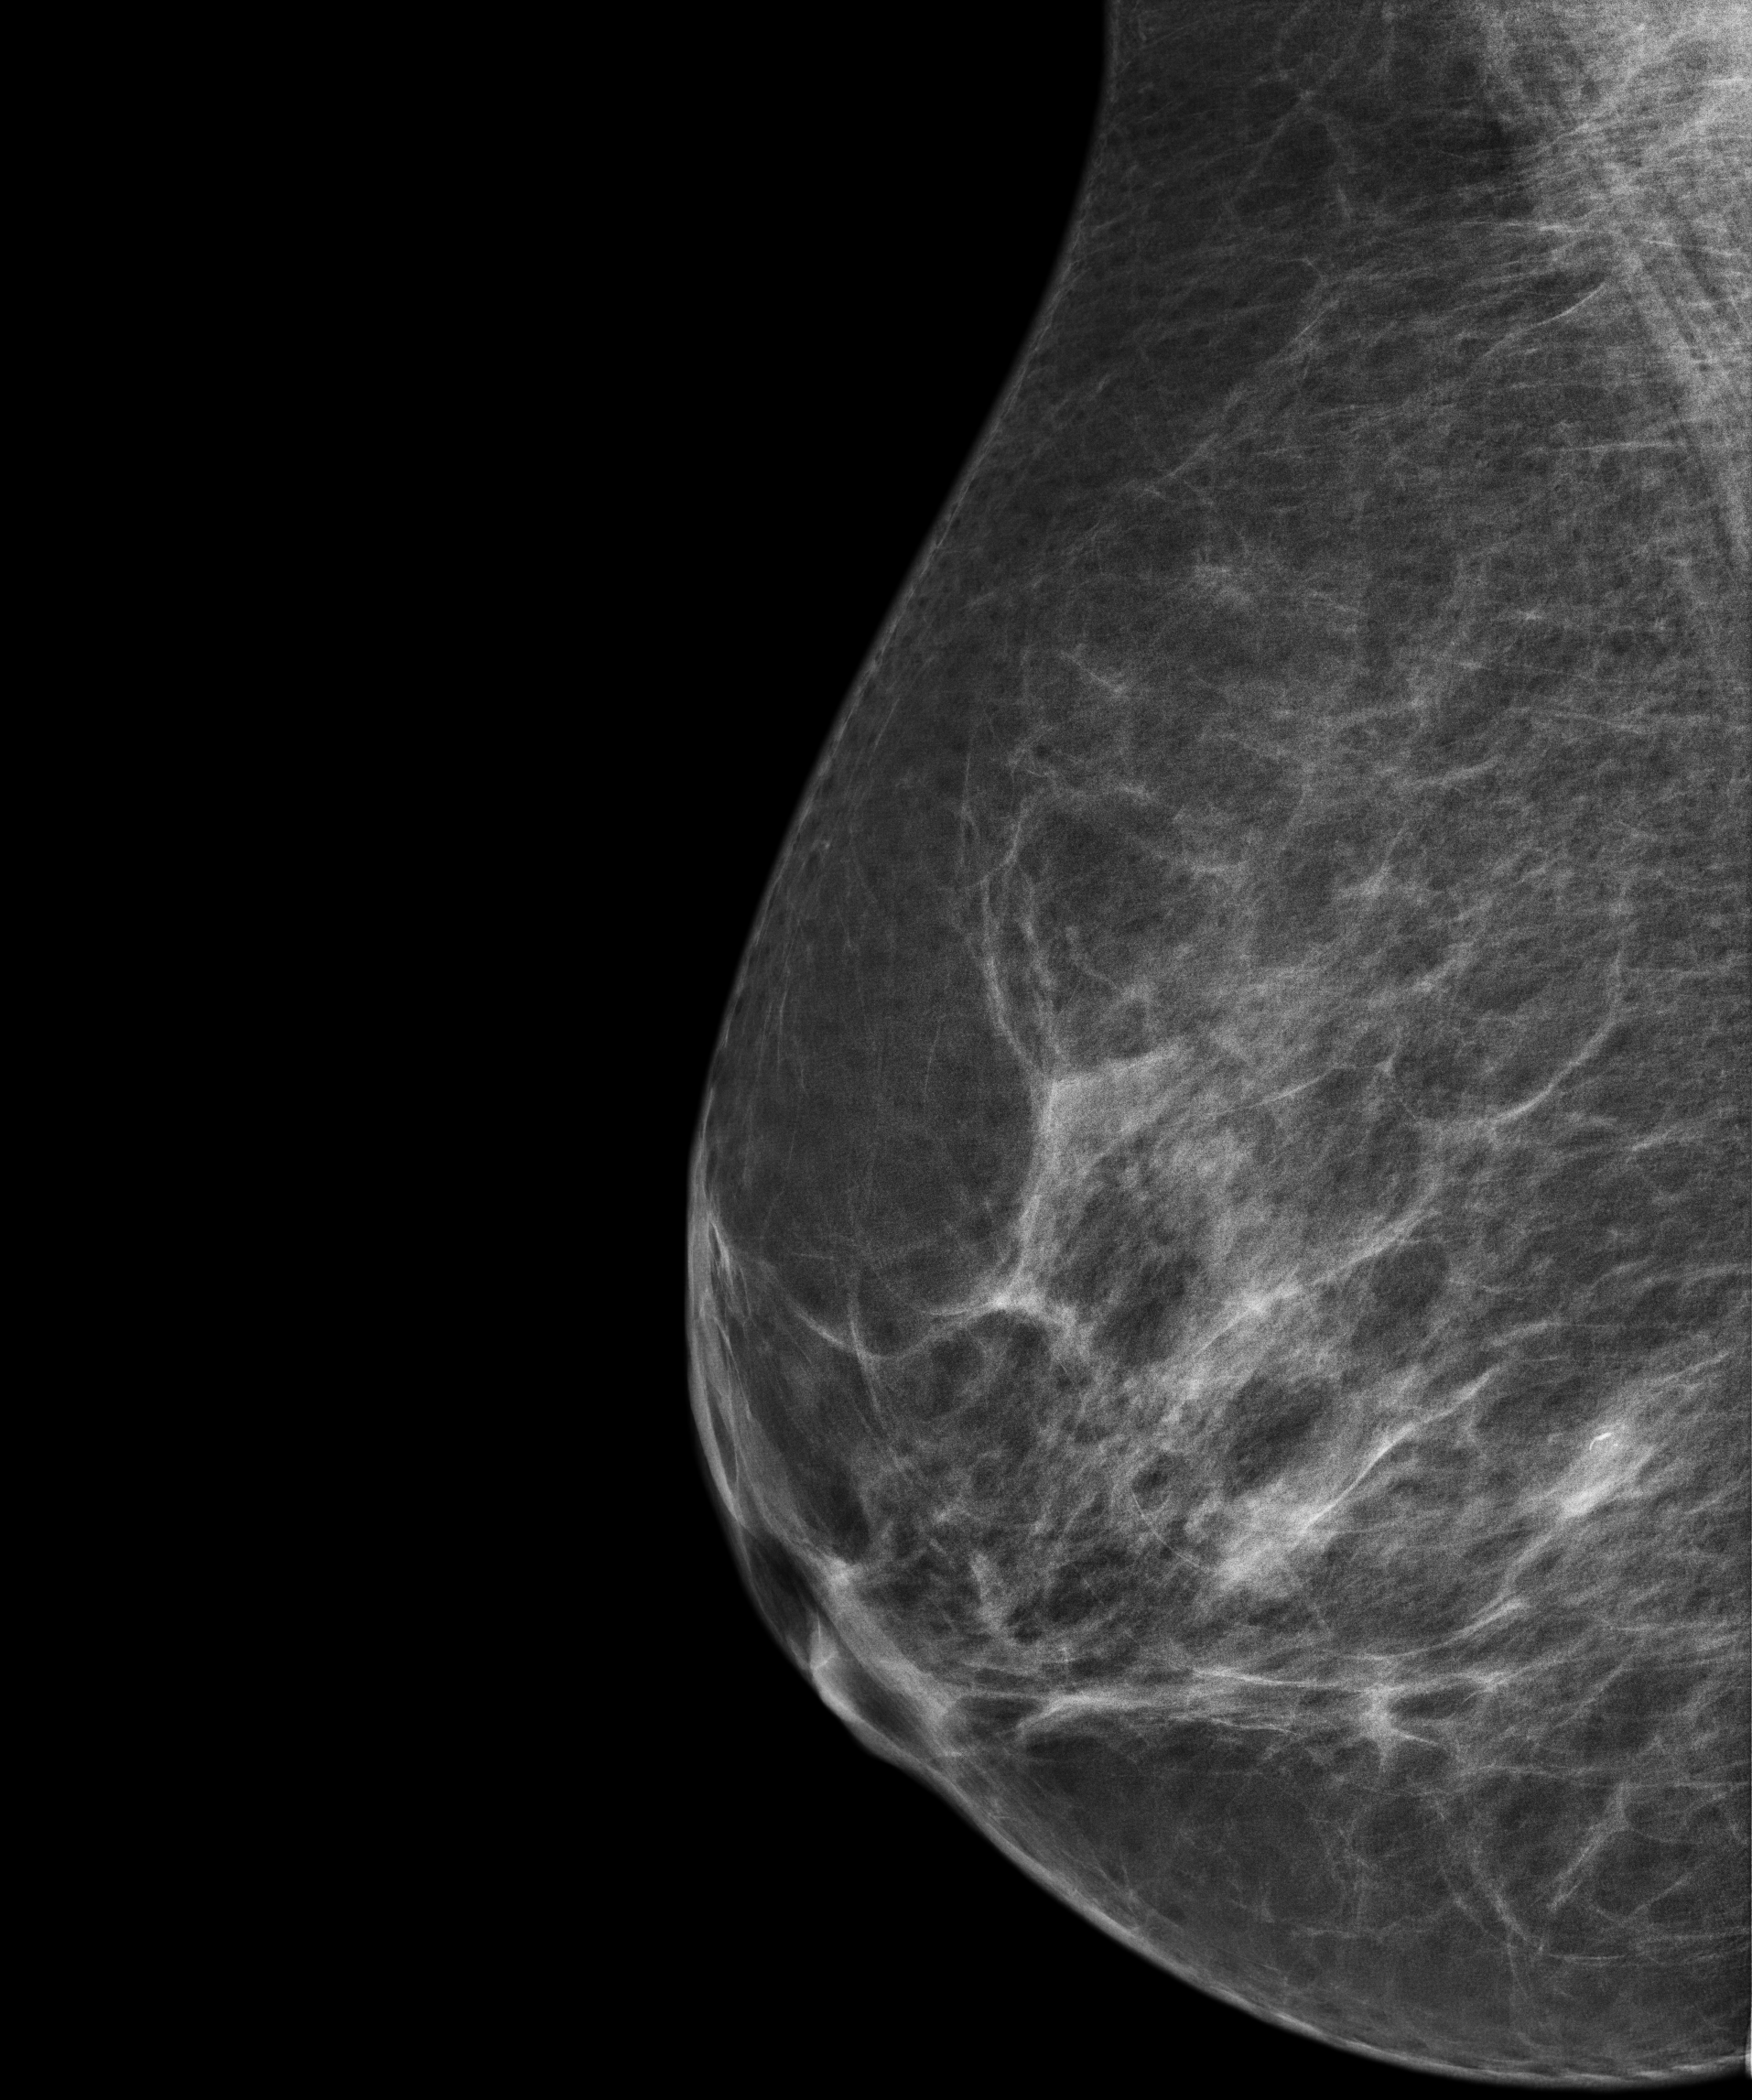
Digital mammography. Right breast, medio-lateral oblique projection. Patient age 58.
Contralateral breast — no documented abnormality on this side.